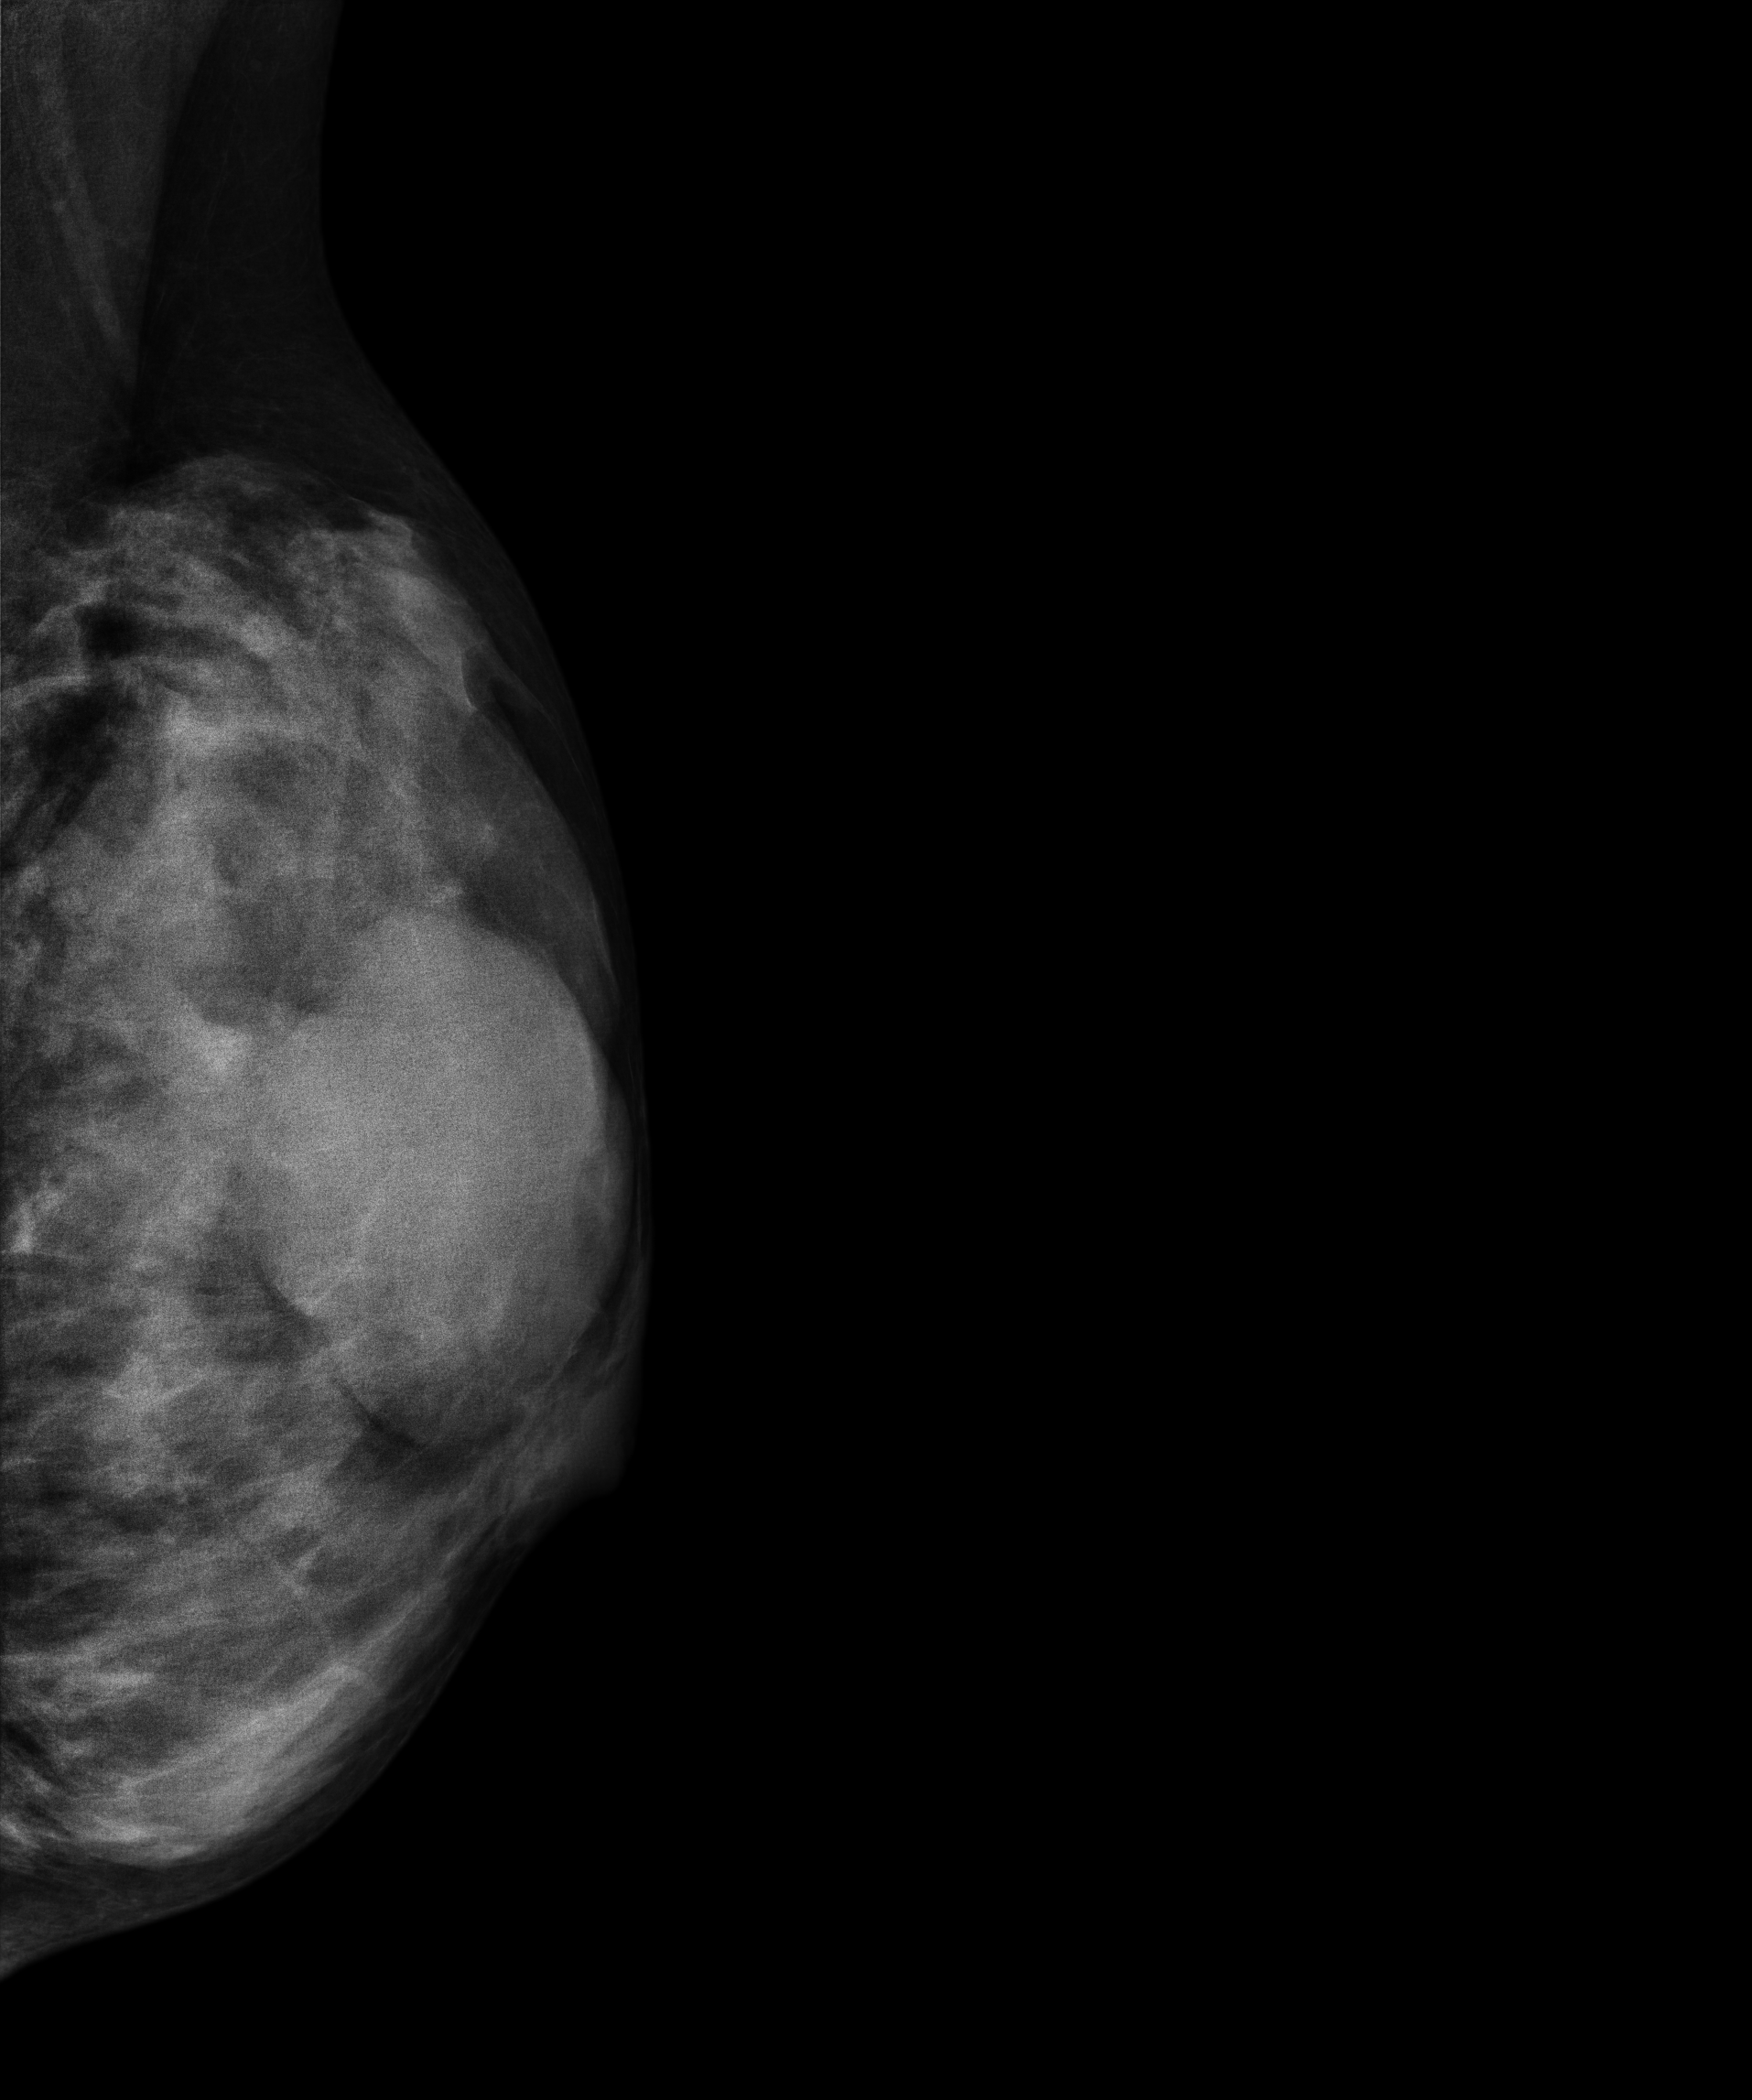
Left-breast mammogram, medio-lateral oblique. 17-year-old patient.
This breast has a mass, biopsy-proven benign.